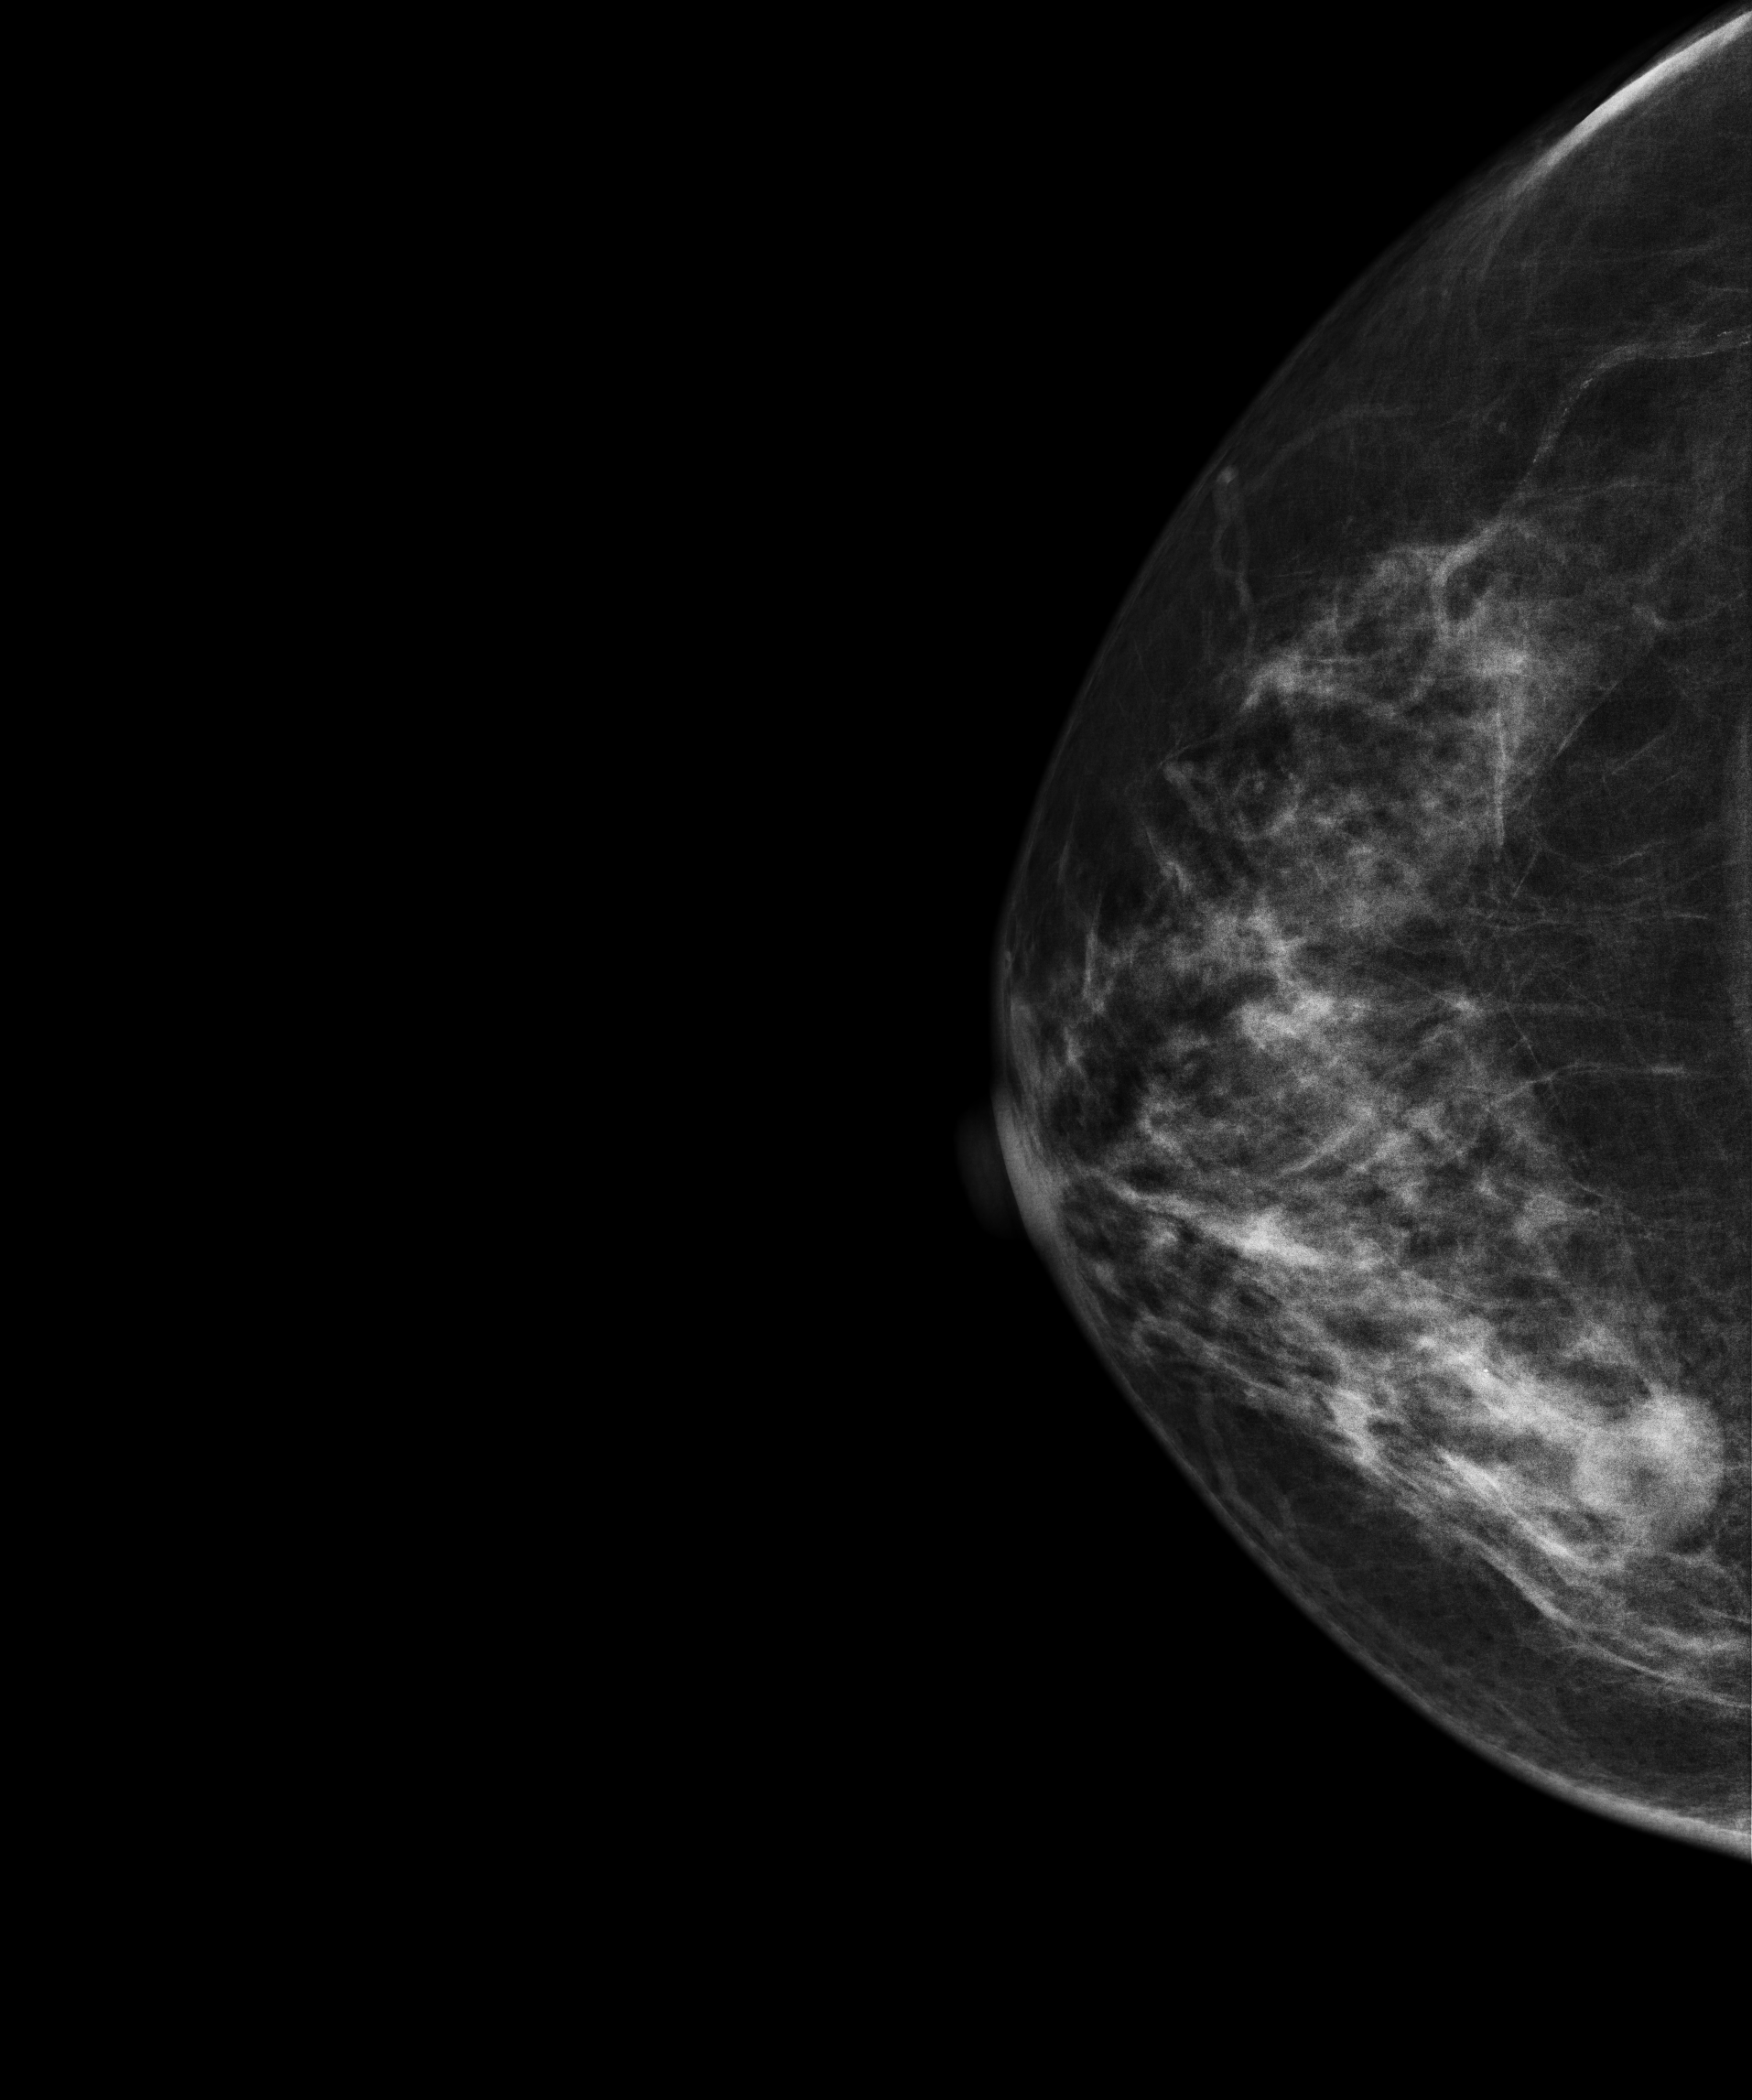
Right-breast mammogram, CC. Patient age 53.
This breast has a mass, biopsy-confirmed malignant. Molecular subtype: luminal A.